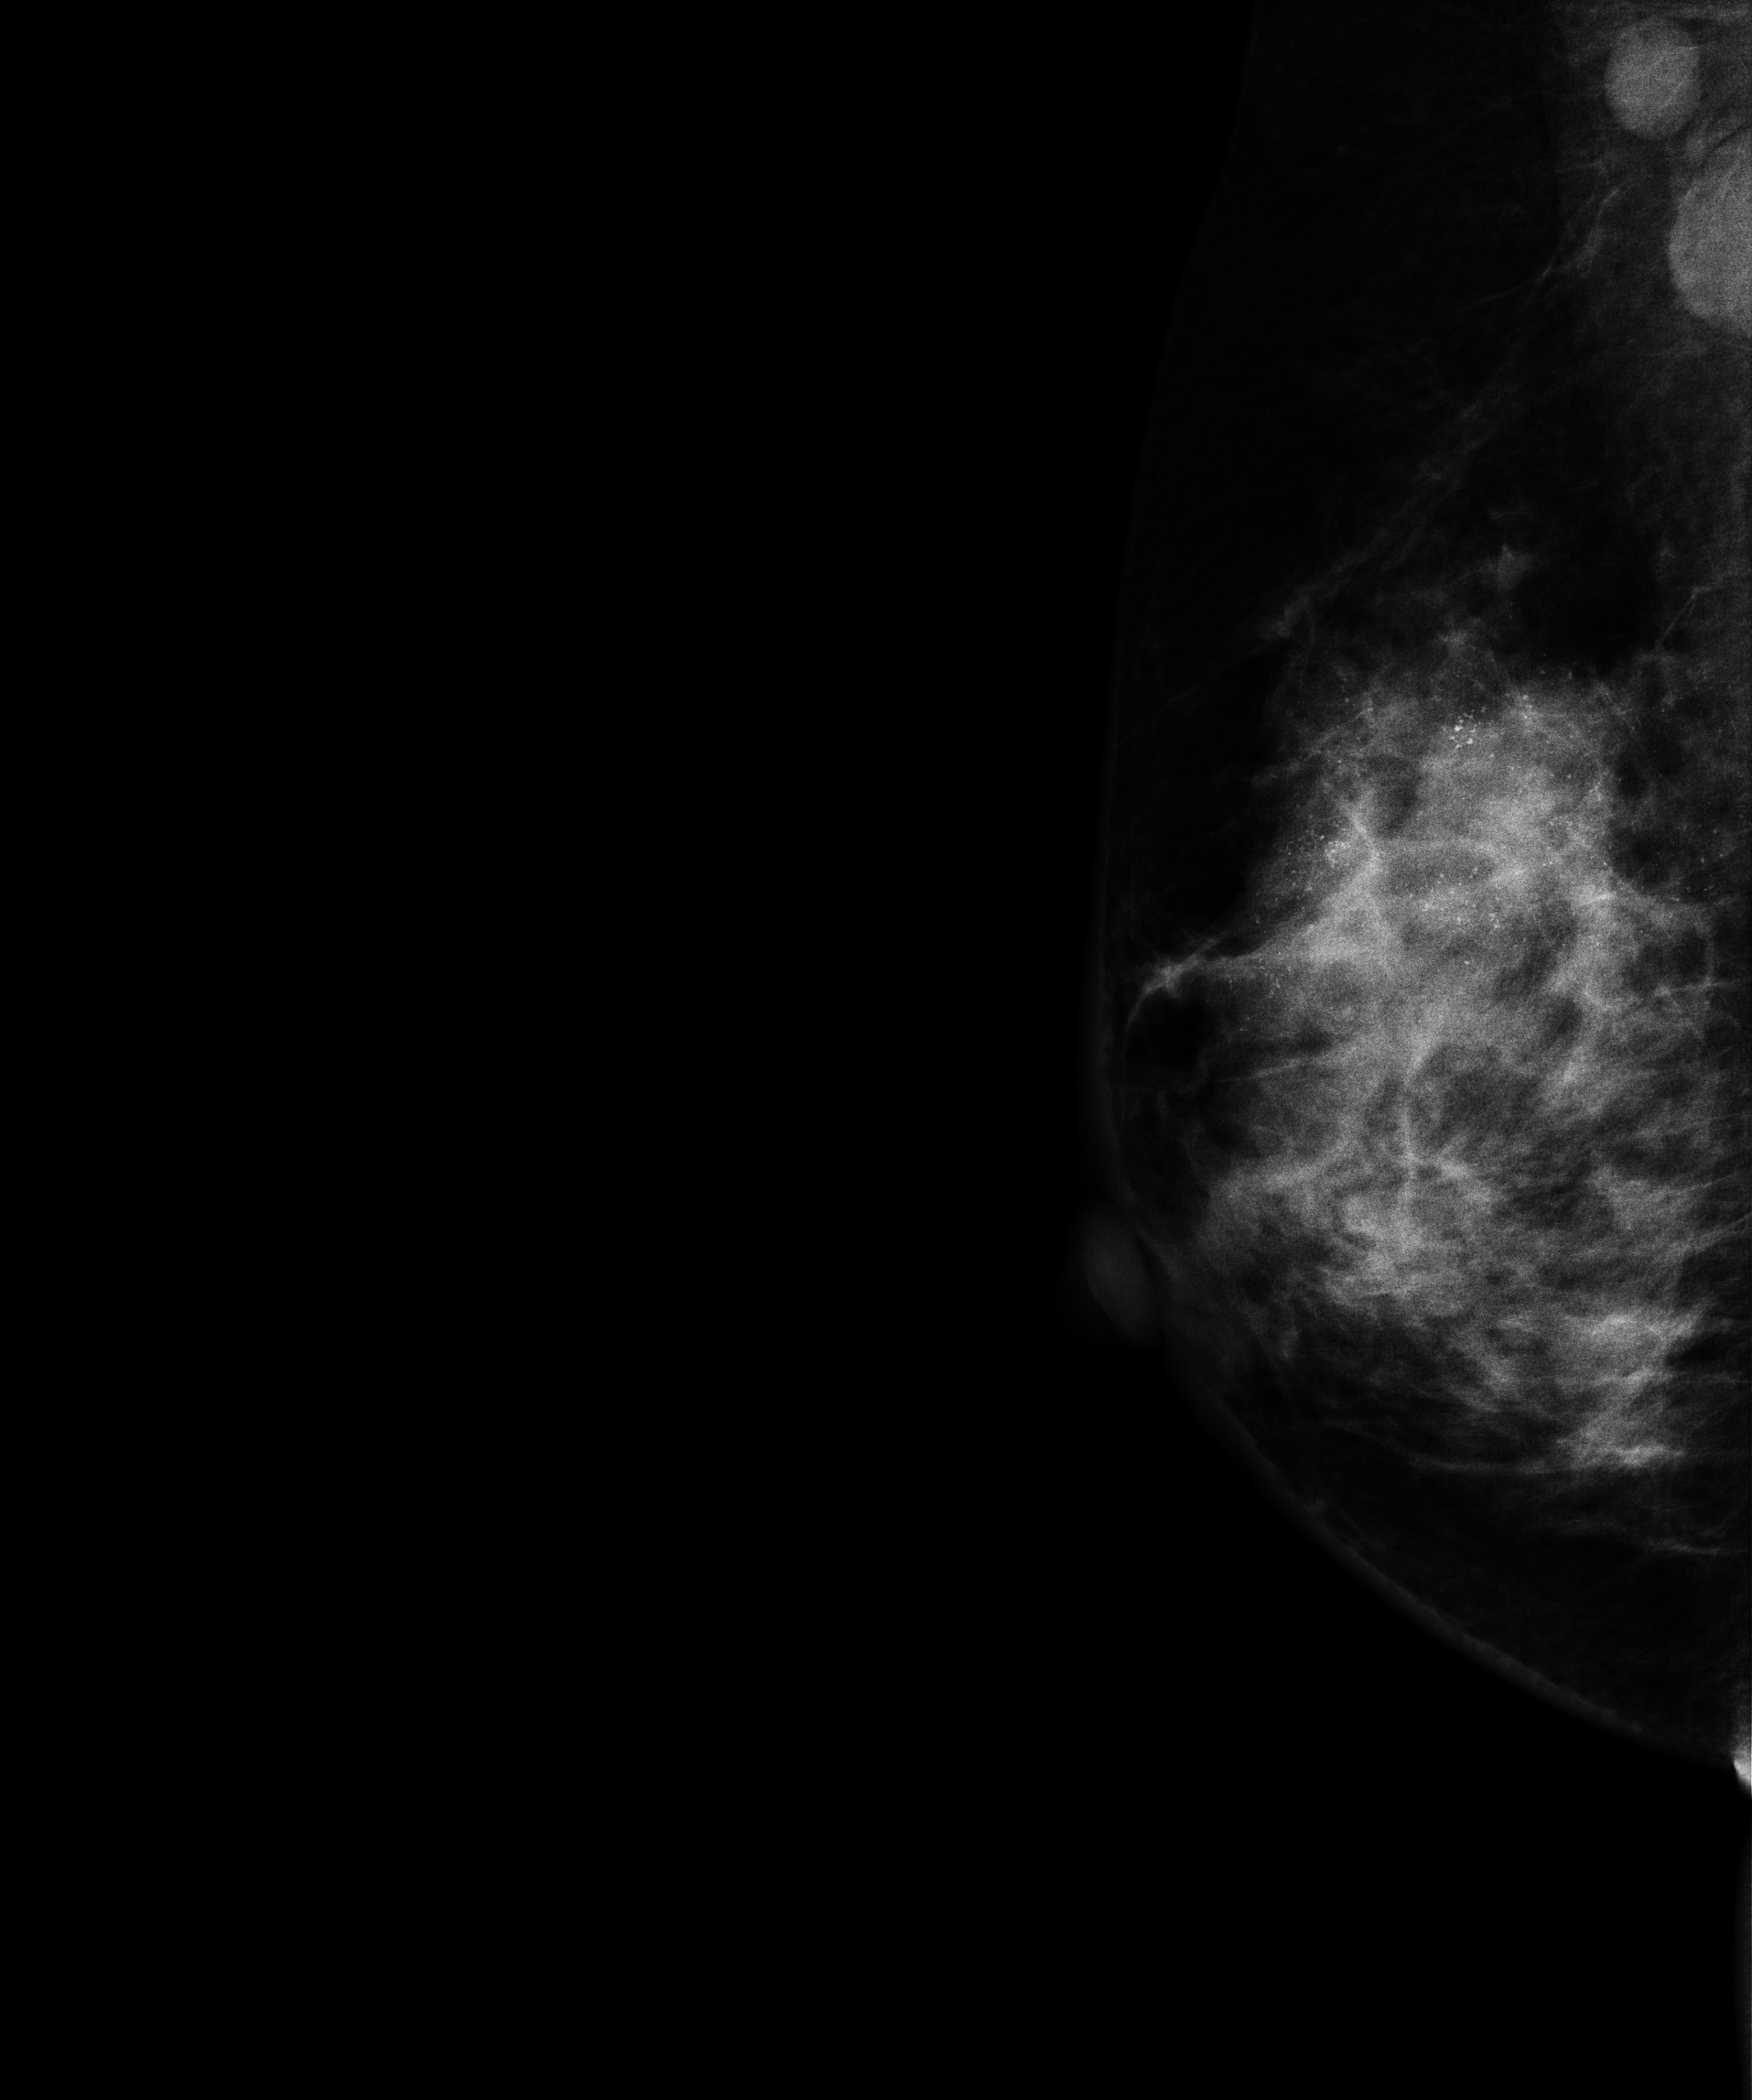
Medio-lateral oblique mammogram of the right breast. Patient age 42.
This breast has a mass and calcifications, biopsy-proven malignant. Molecular subtype: HER2-enriched.